Left-breast mammogram, MLO. 43 y/o patient.
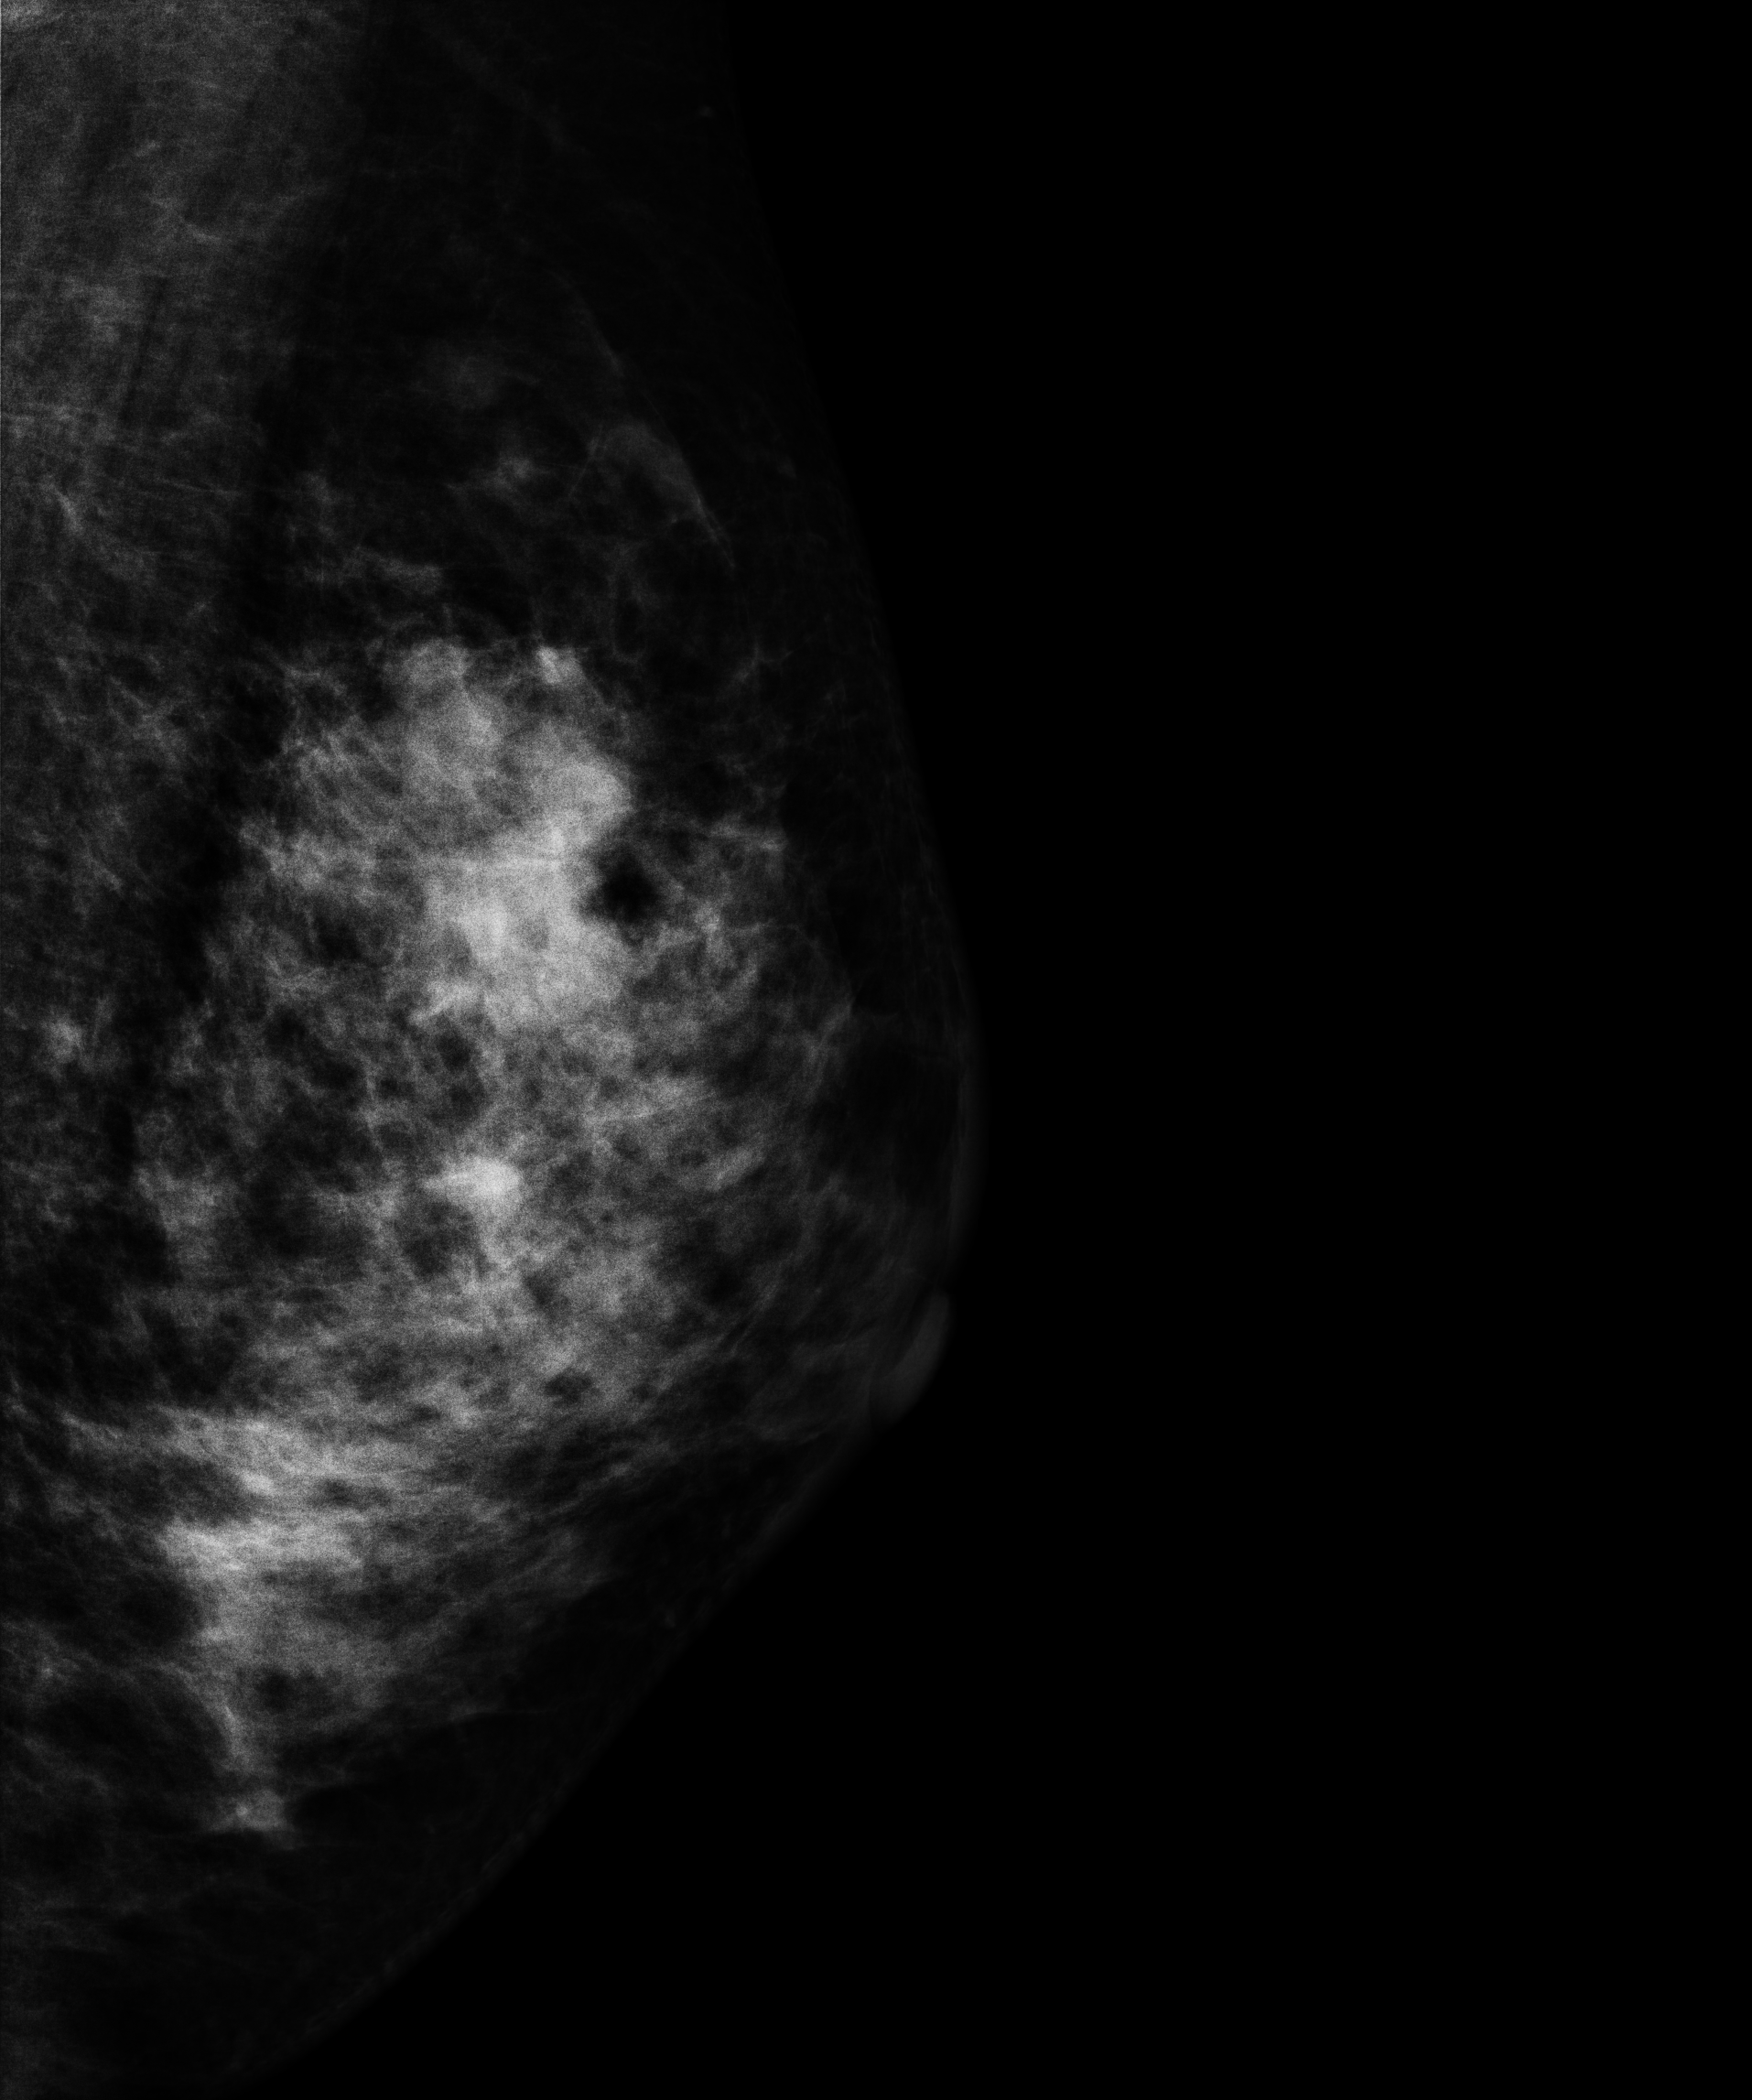
This breast has a mass, pathology-confirmed malignant. Molecular subtype: triple-negative.